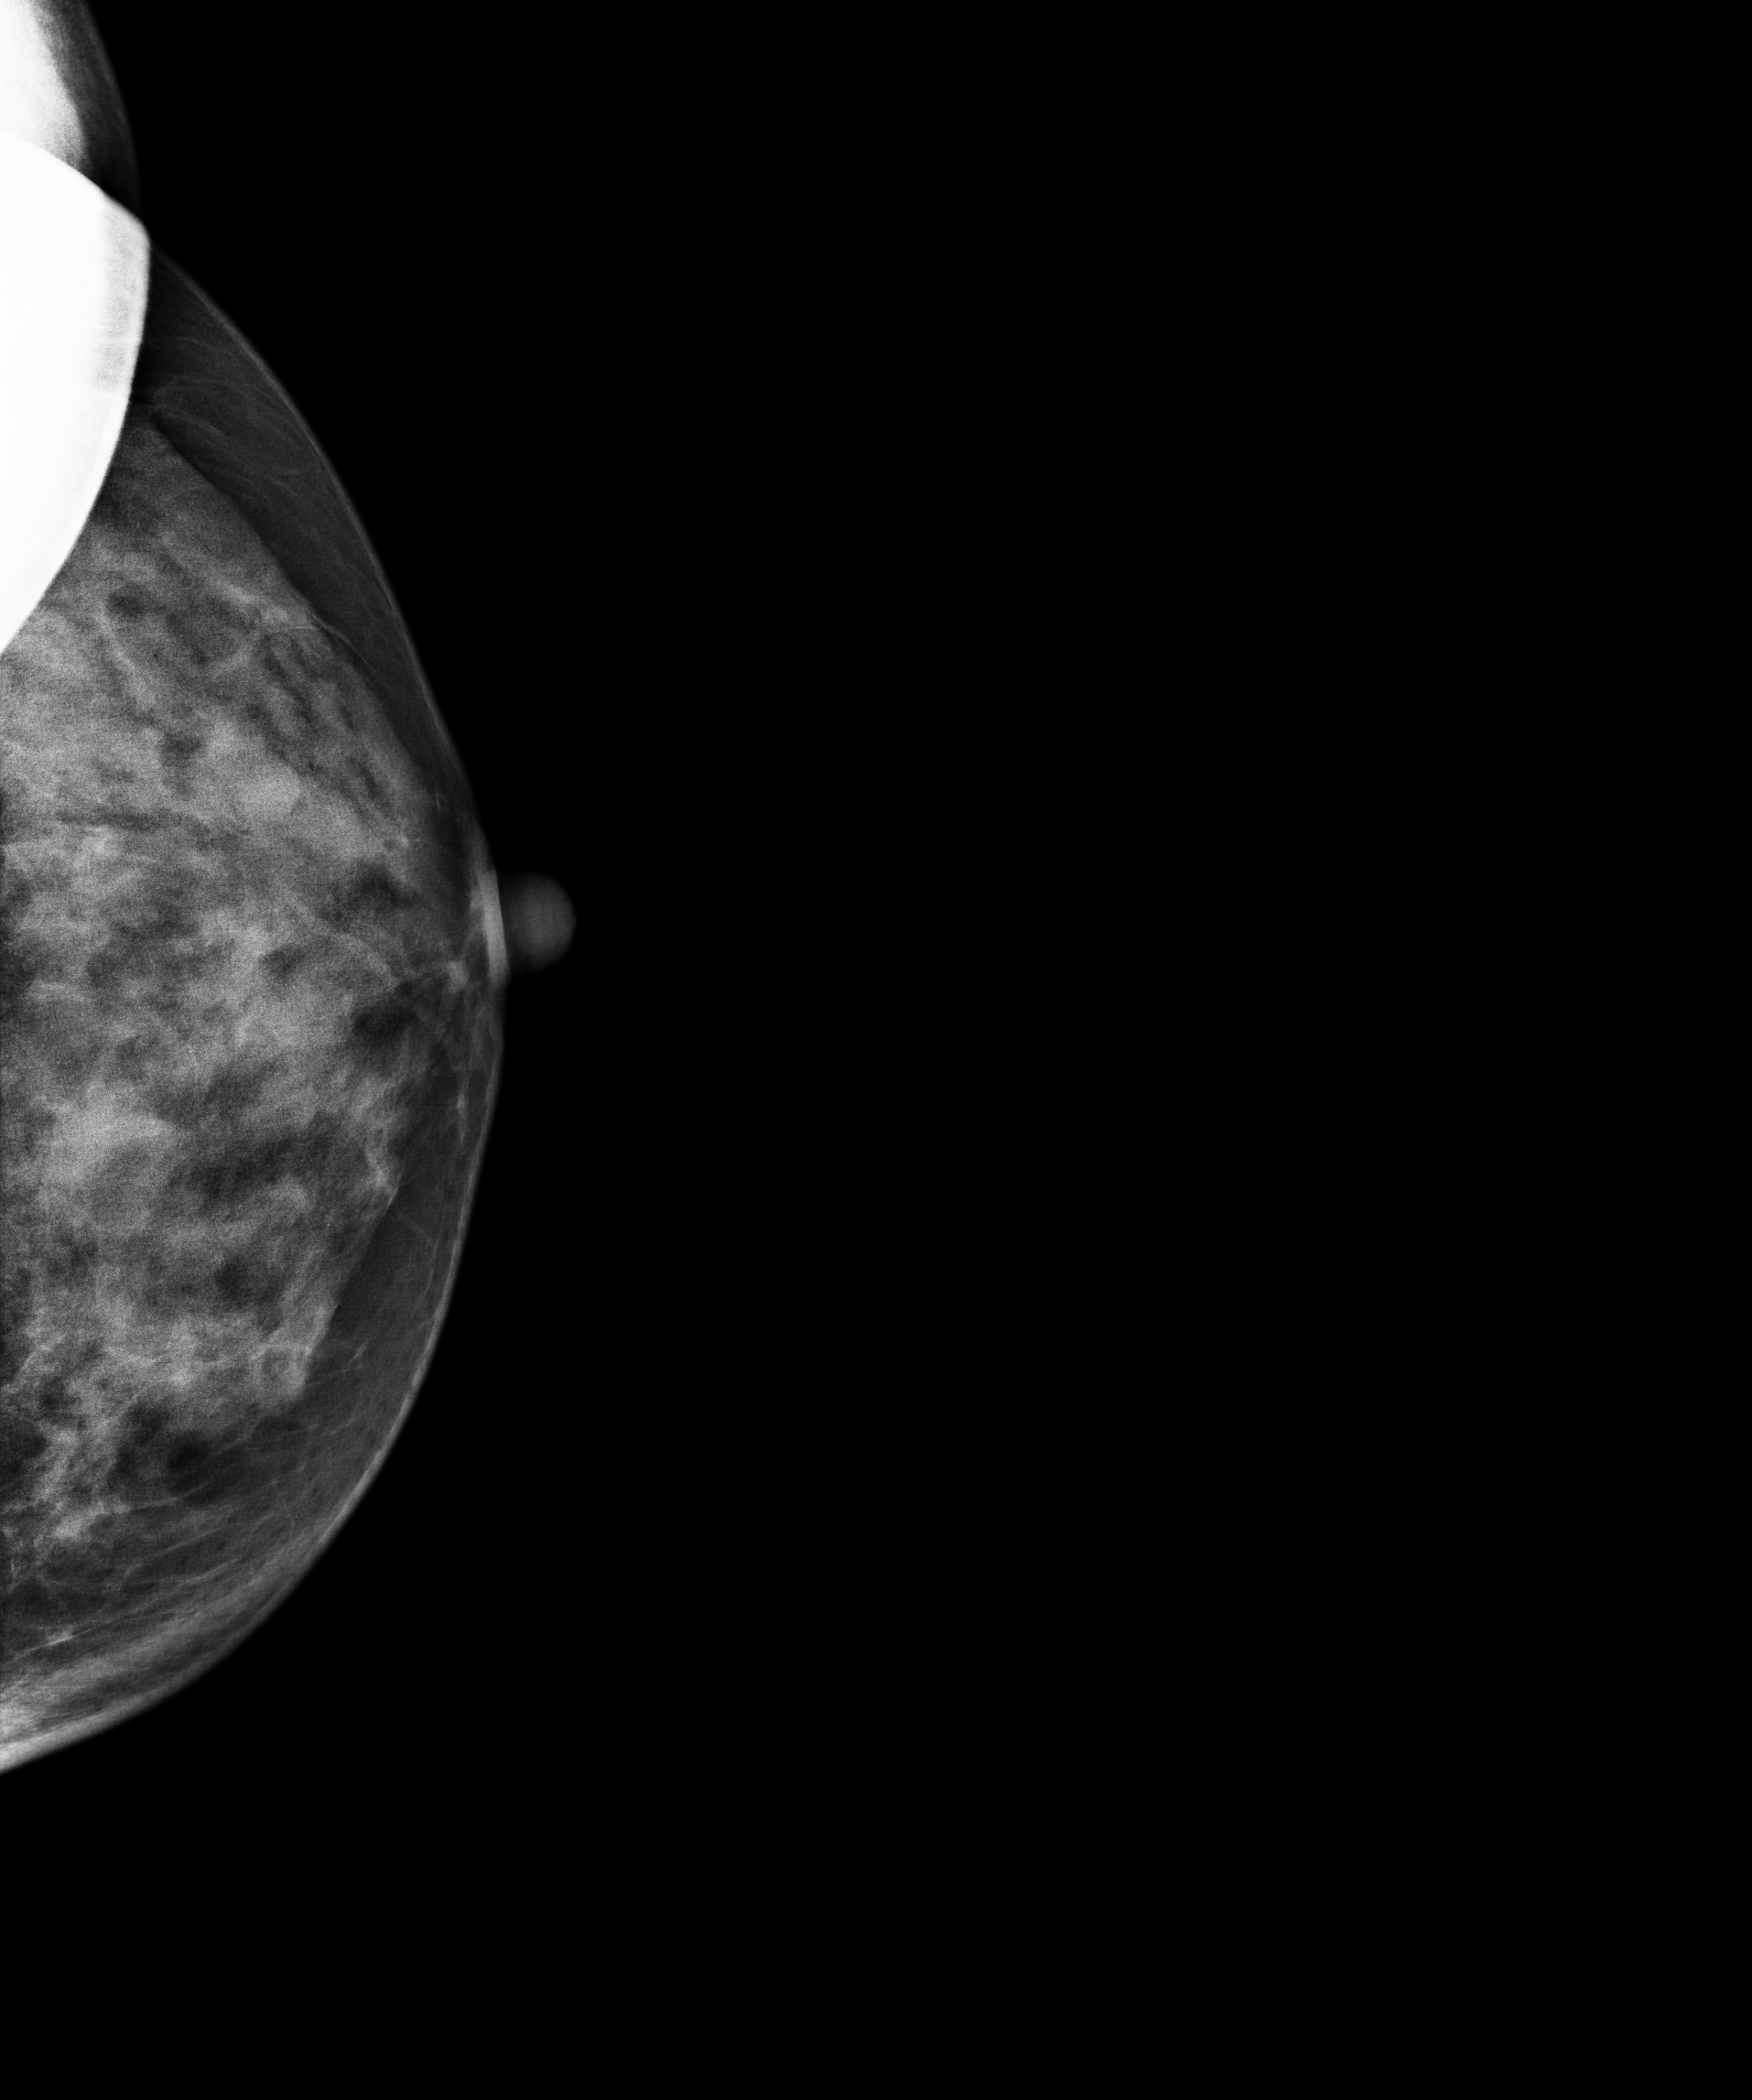
Mammogram, left breast, CC view. 35-year-old patient.
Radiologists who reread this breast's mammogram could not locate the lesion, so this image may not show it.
This breast has a mass, pathology-confirmed benign.